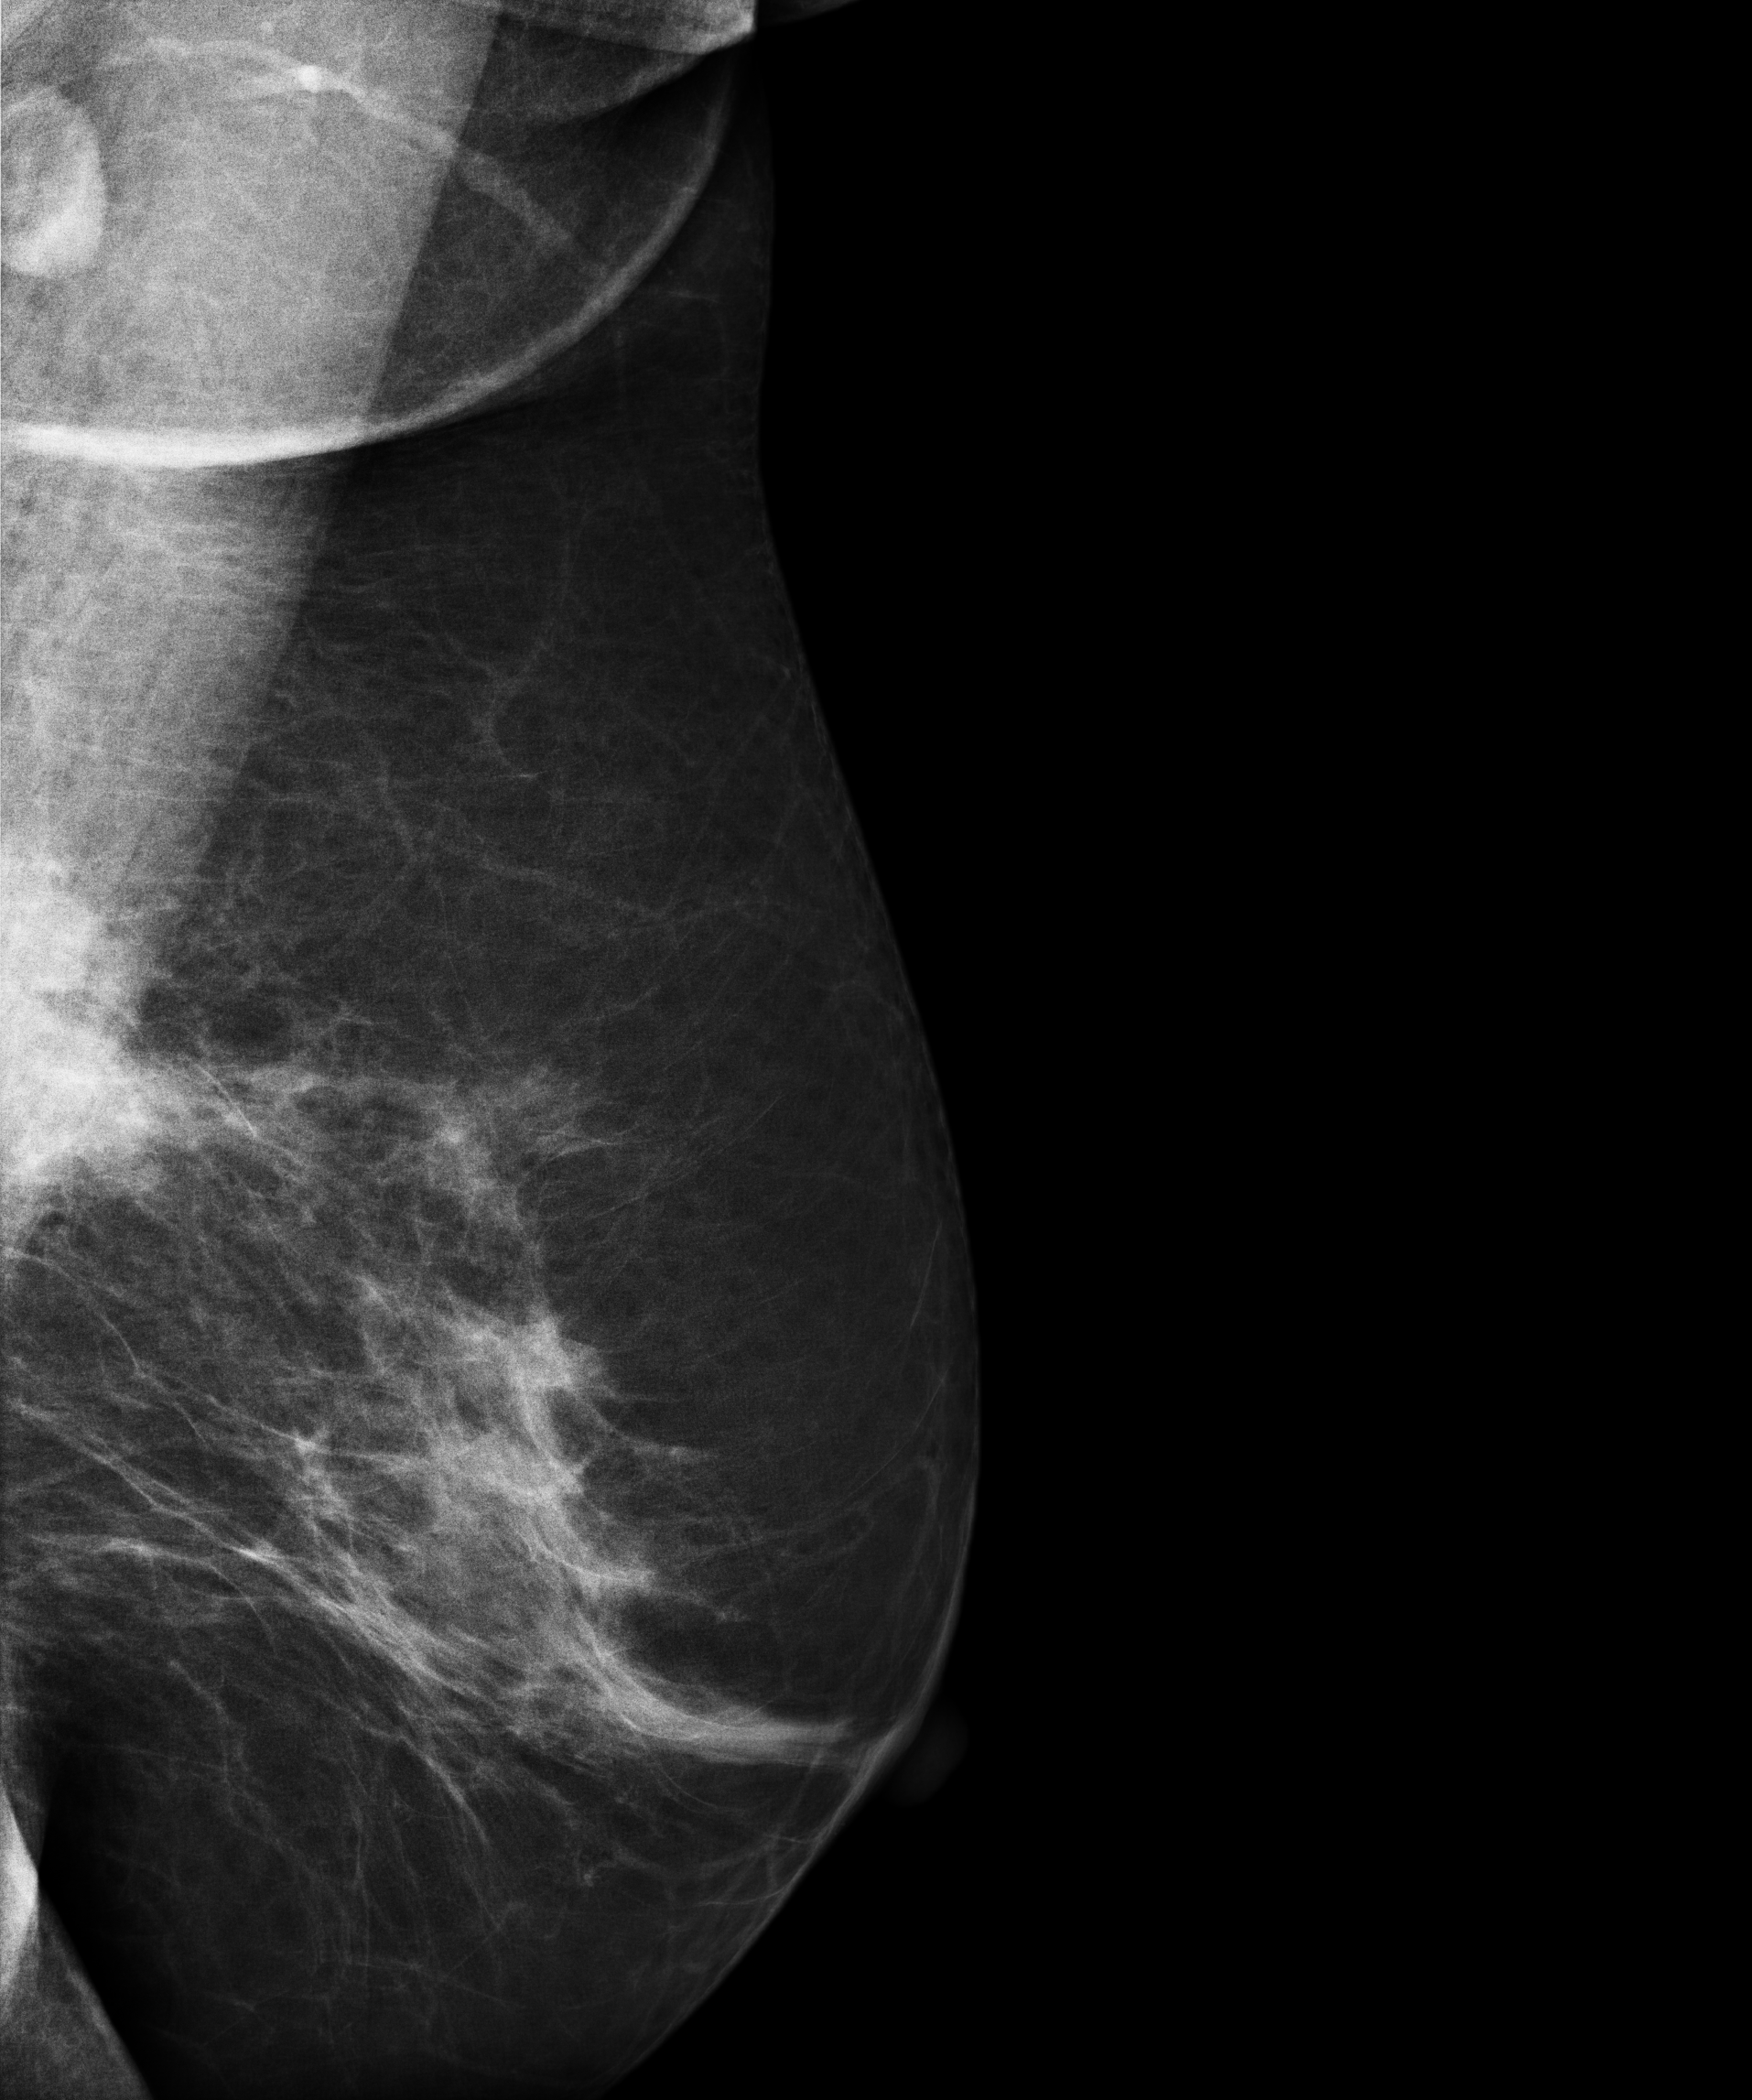
Digital mammography. Left breast, medio-lateral oblique projection. Patient age 61.
This breast has a mass, pathology-confirmed malignant.